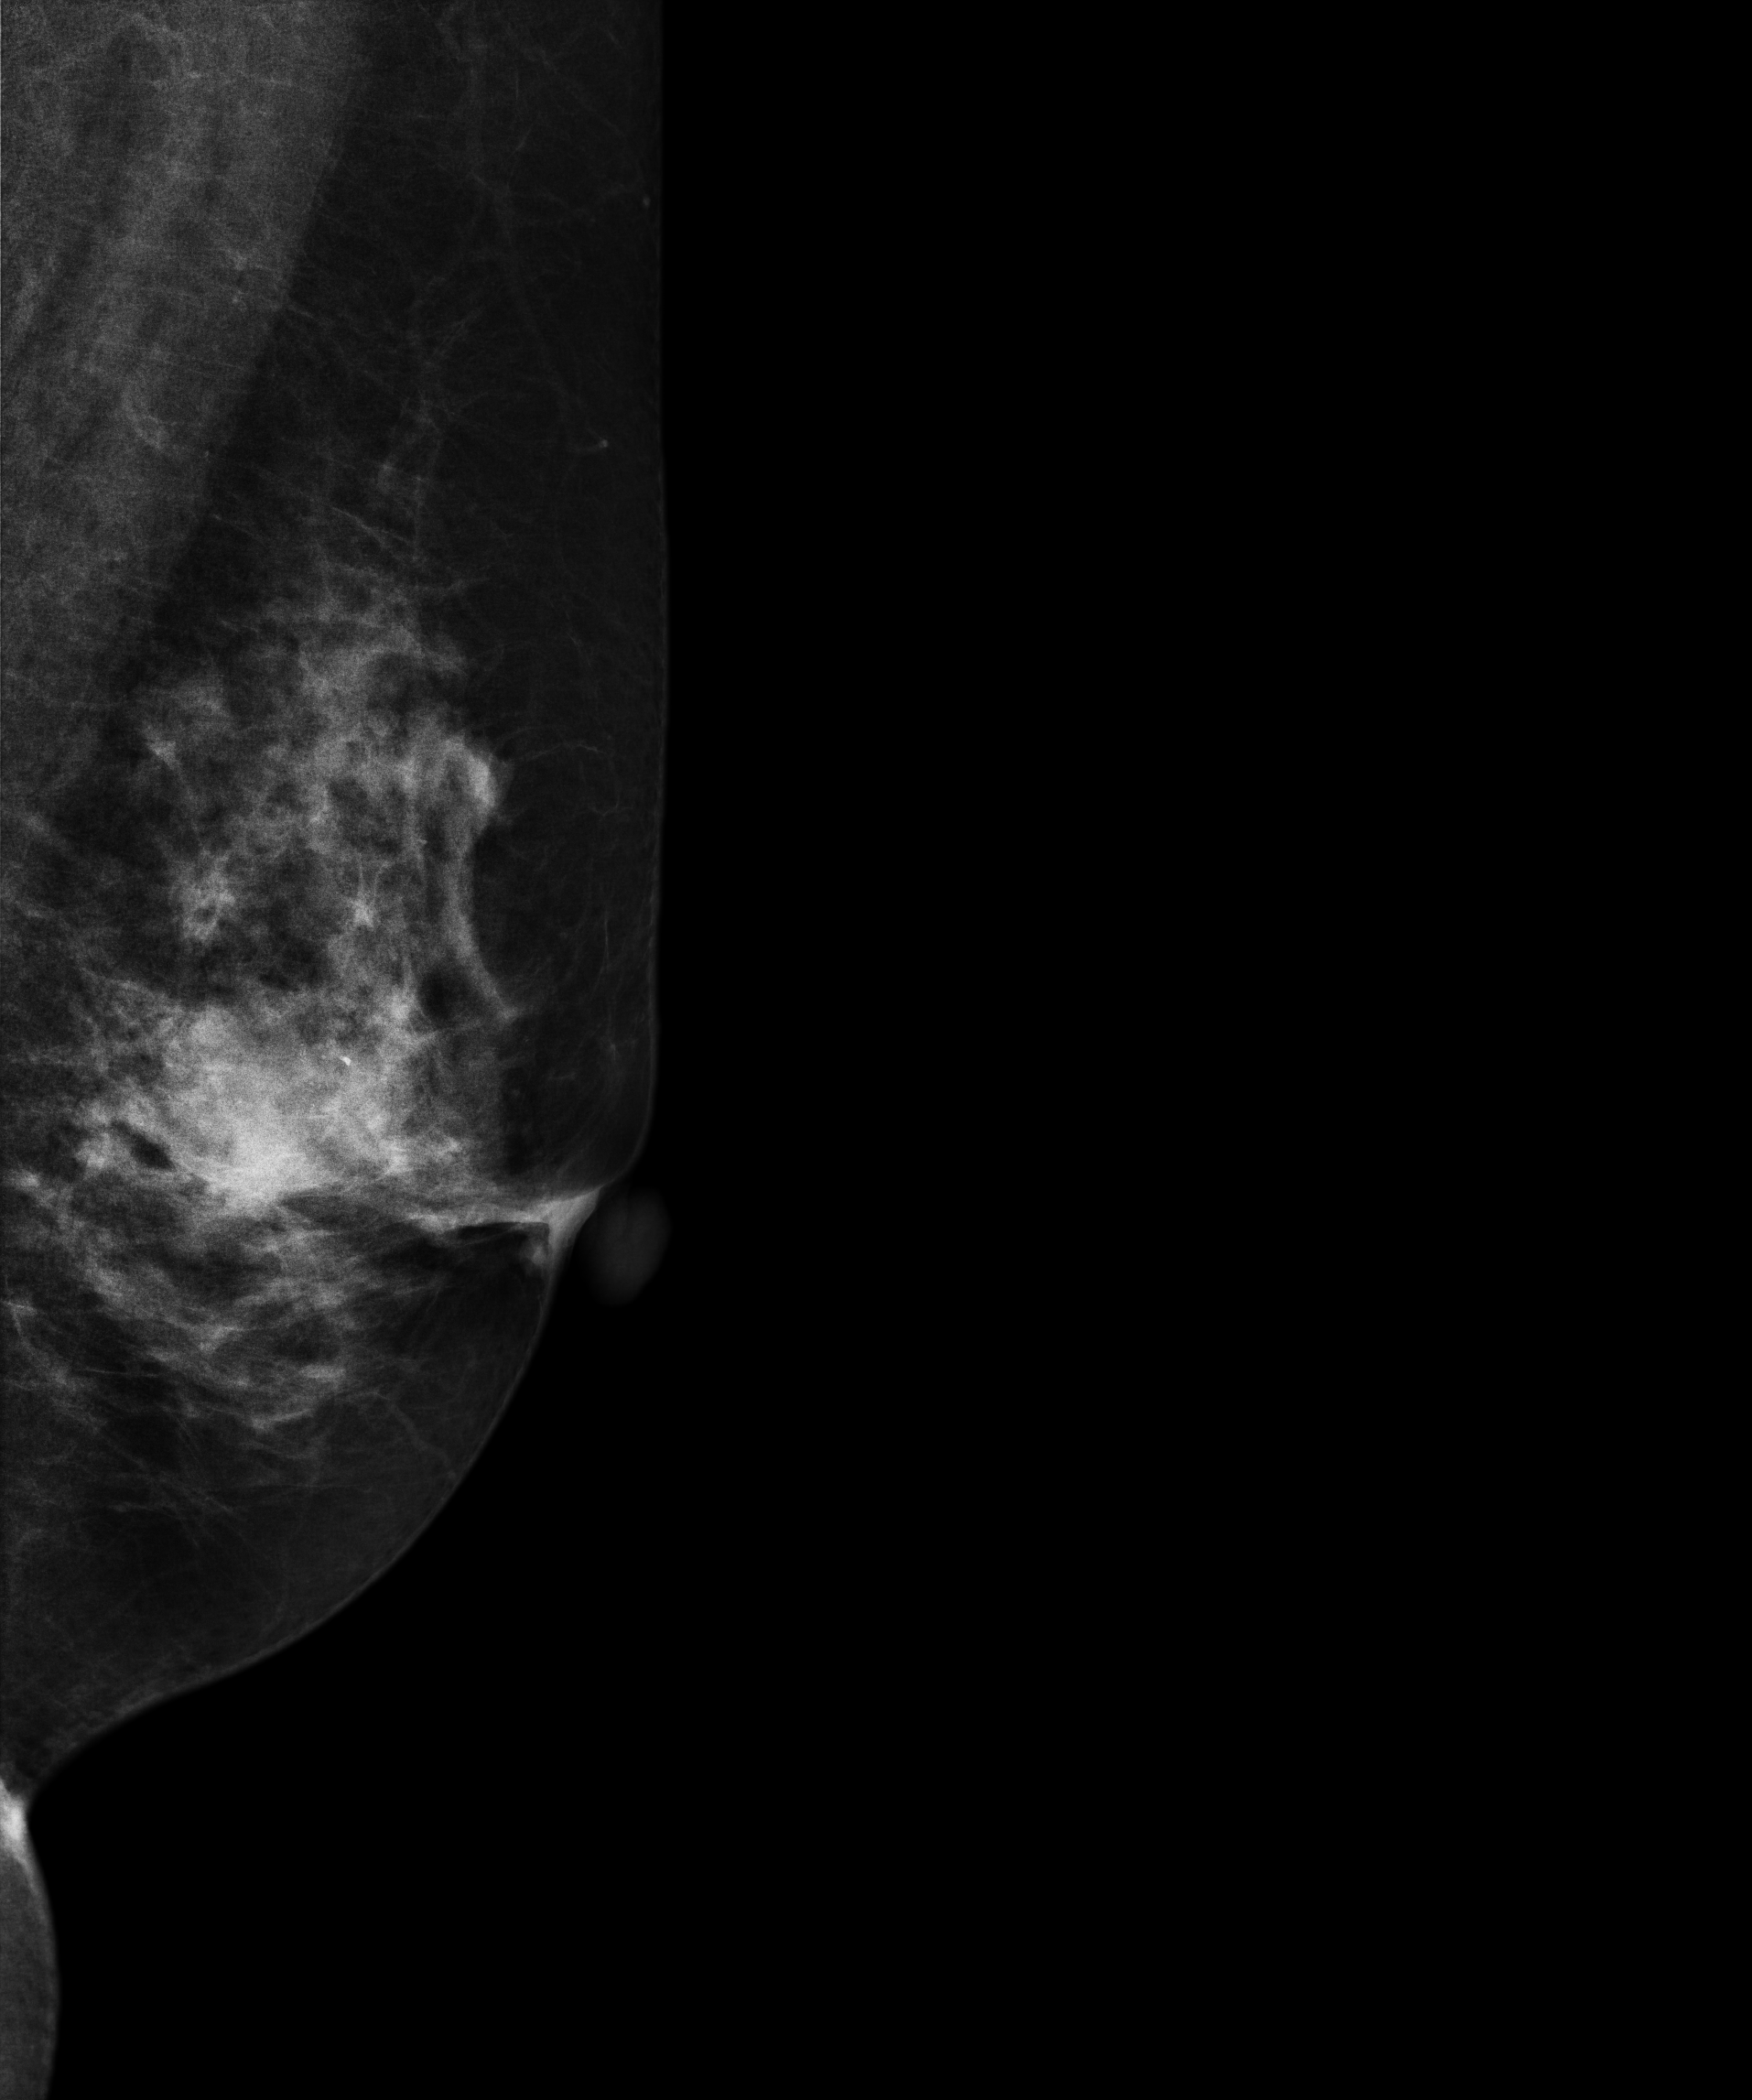
Mammogram, left breast, medio-lateral oblique view. Patient age 52.
This breast has a mass and calcifications, biopsy-confirmed malignant.